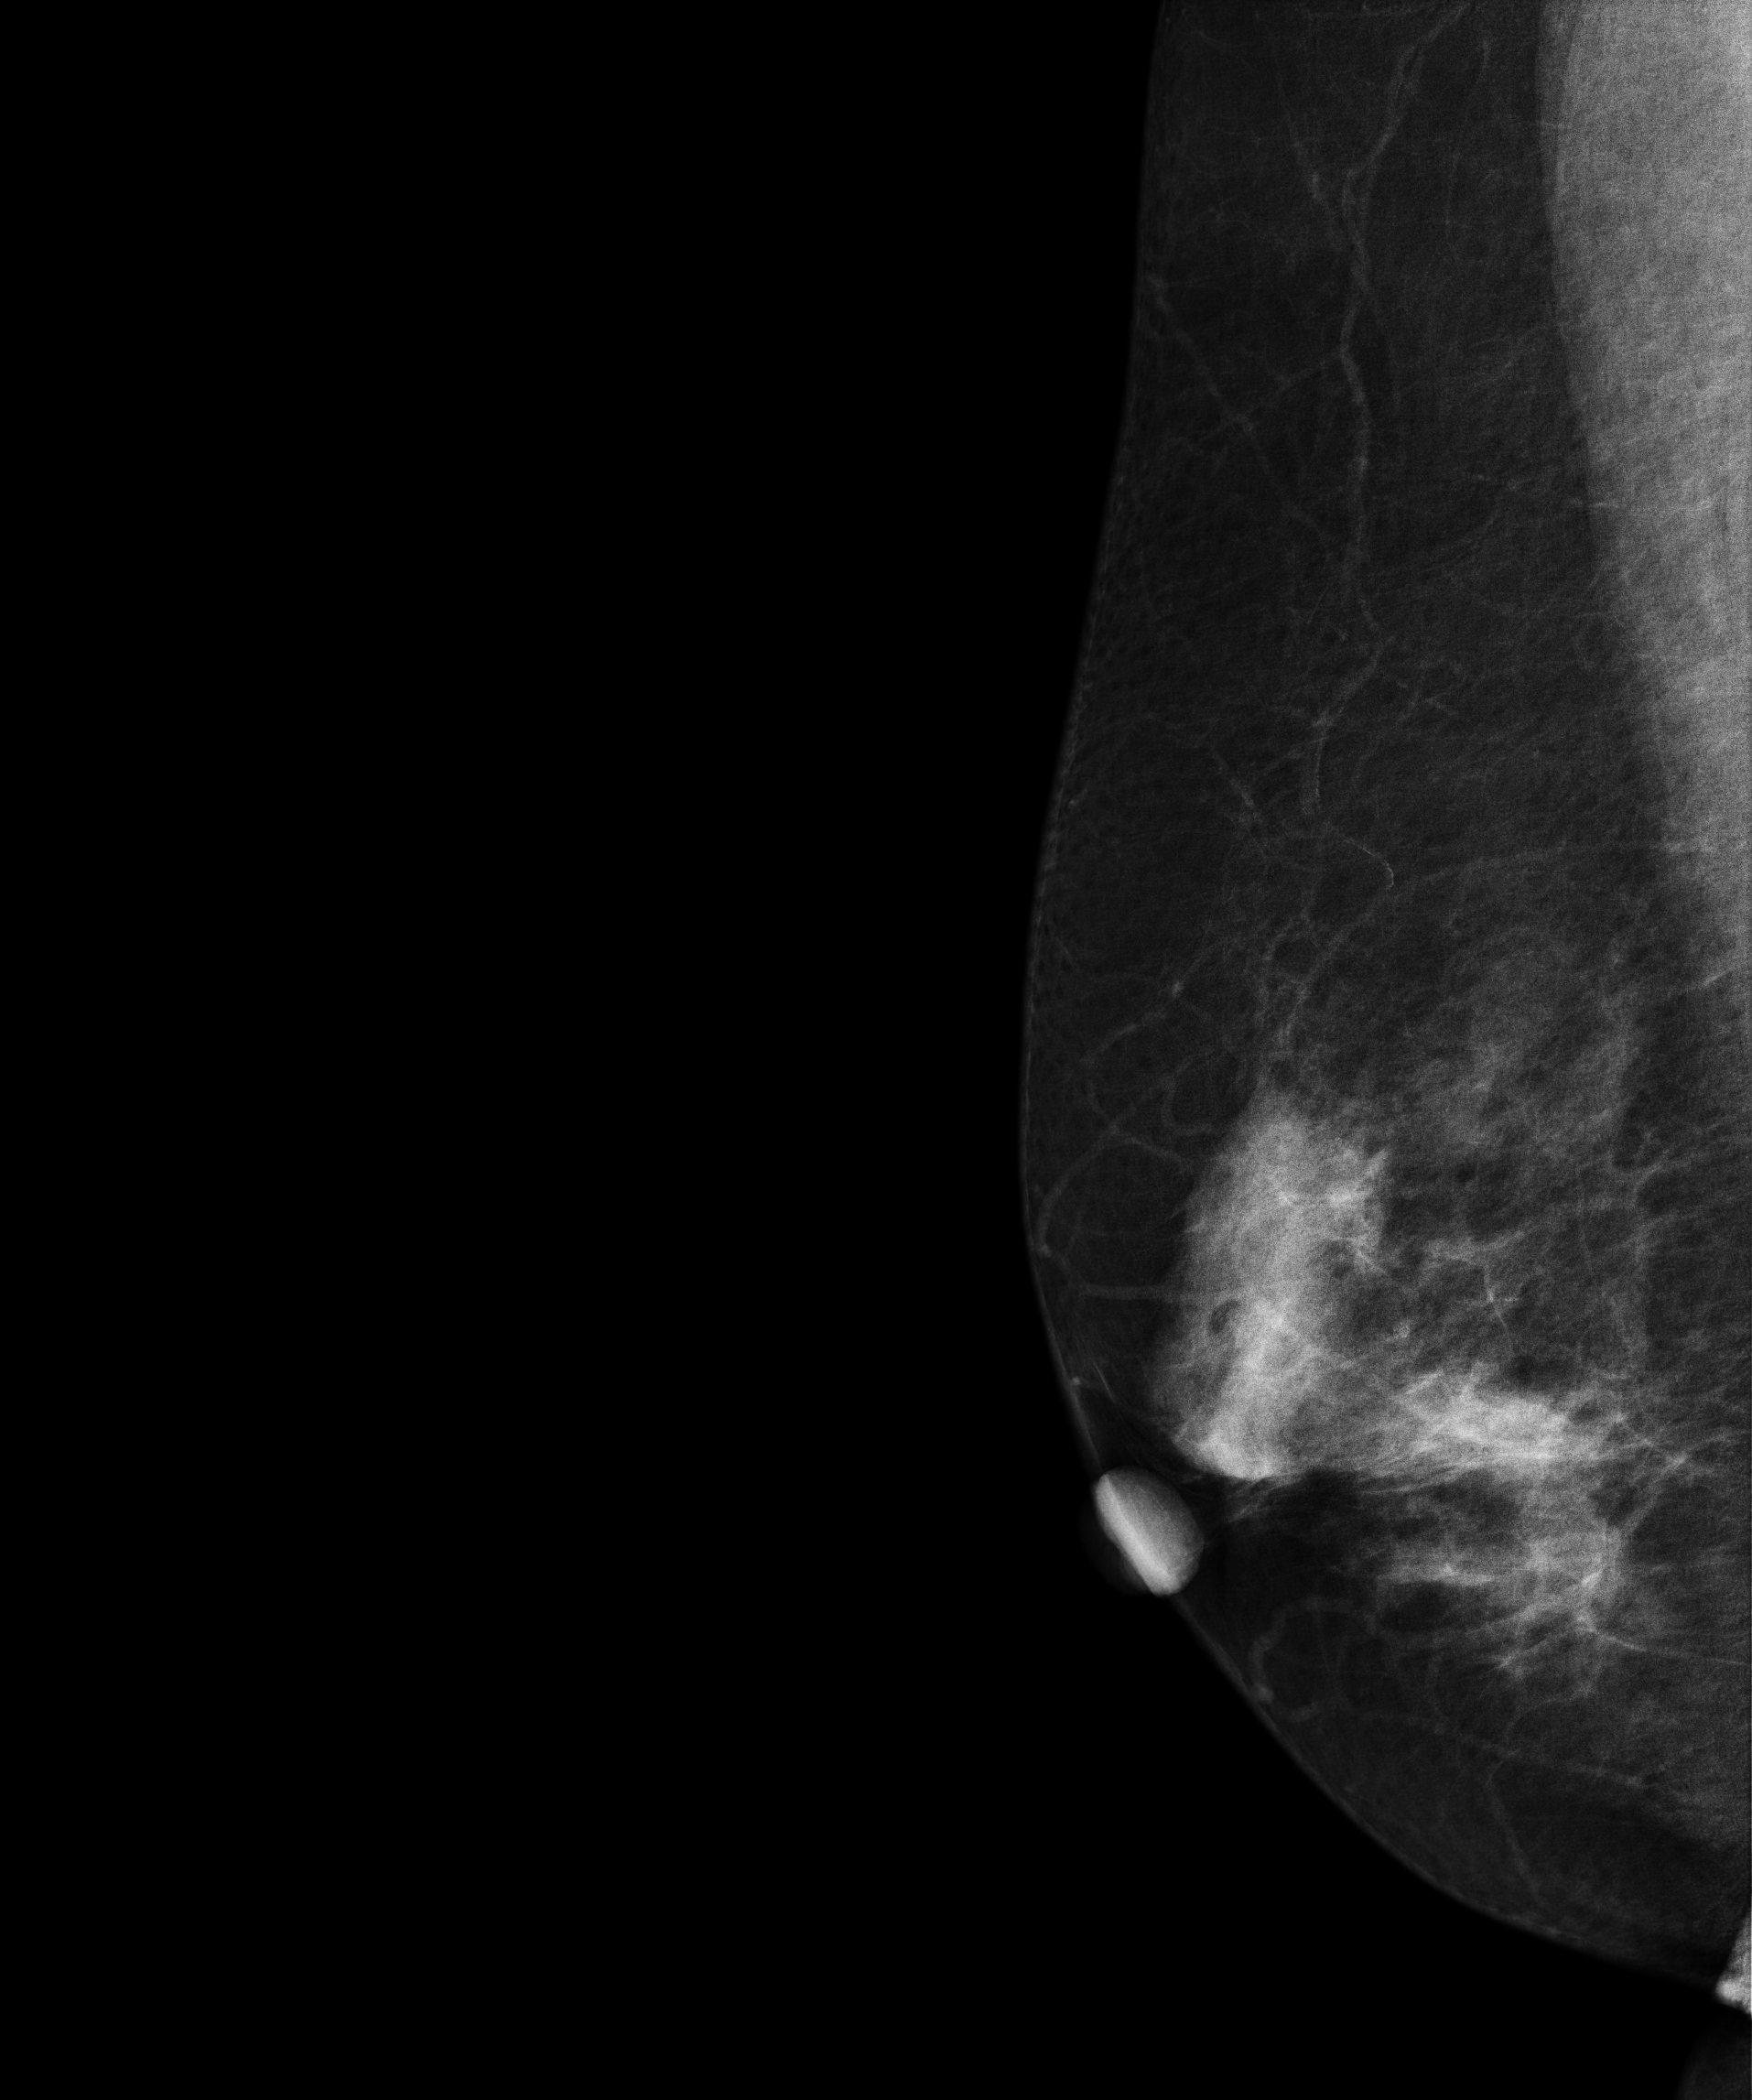
Digital mammography. Right breast, medio-lateral oblique projection. 57-year-old patient.
Contralateral breast — no documented abnormality on this side.